Mammogram — right CC. 29 y/o patient.
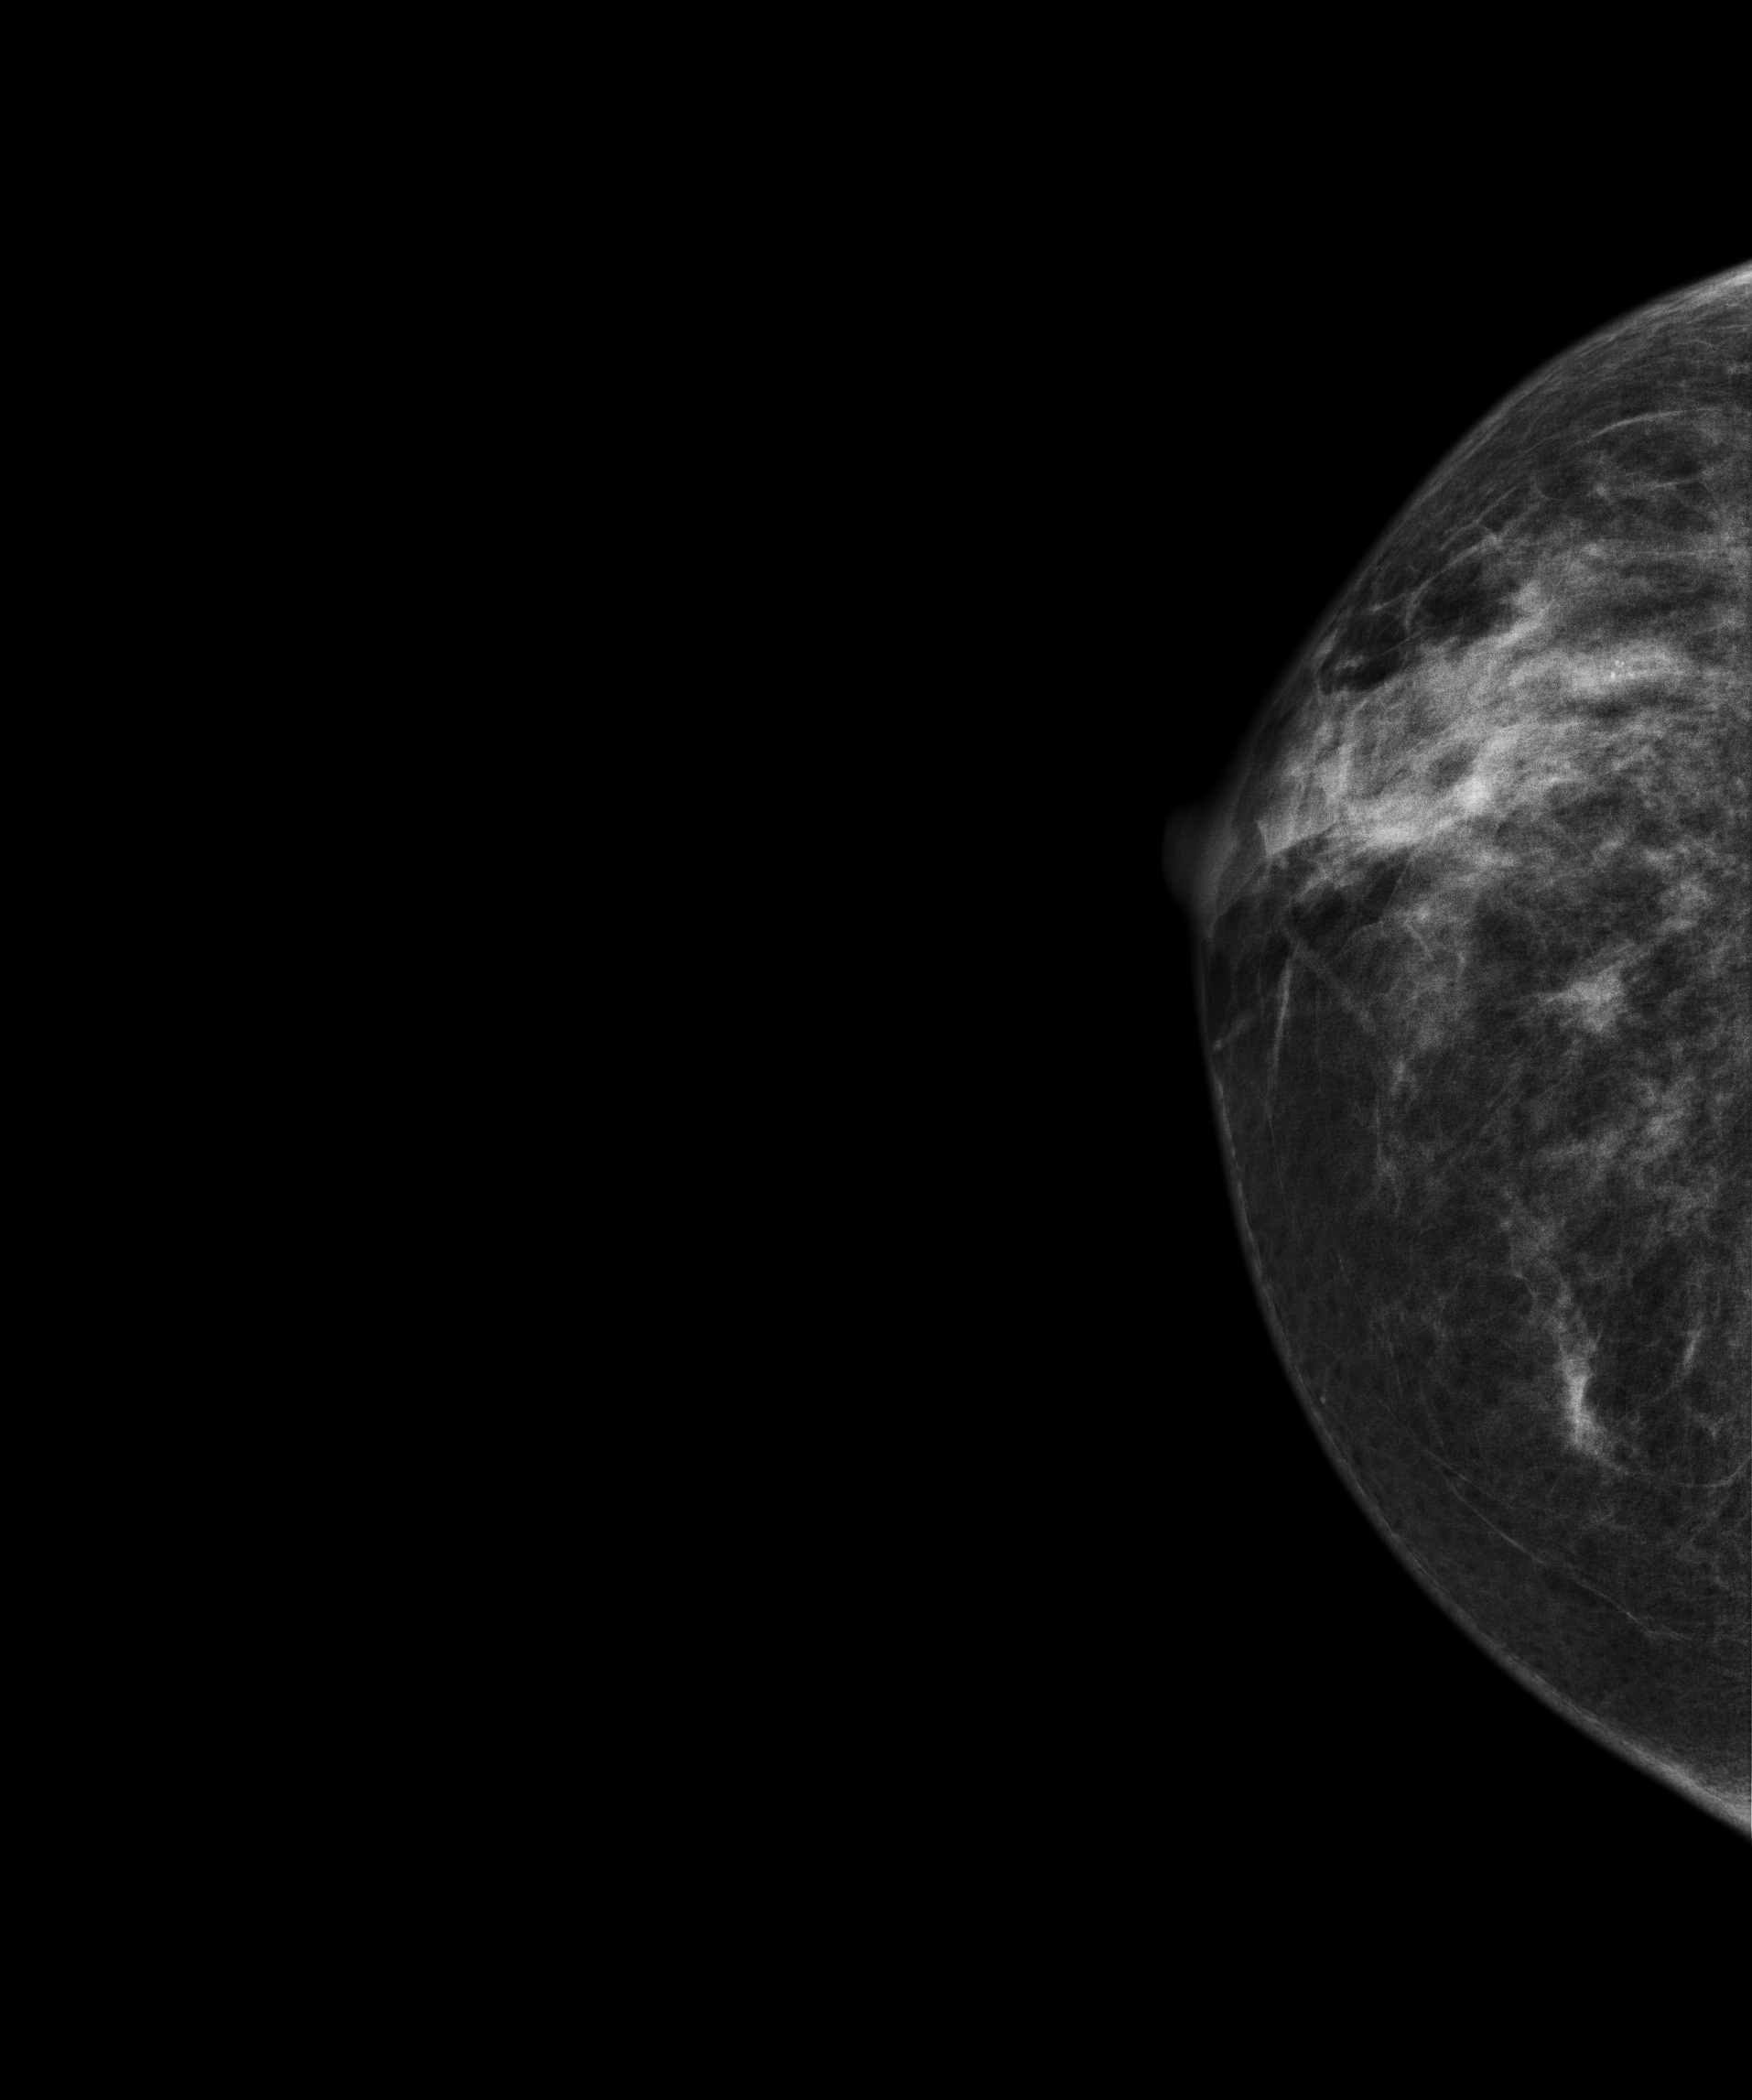
Contralateral breast — no documented abnormality on this side.